Mammogram — right cranio-caudal. 31 y/o patient.
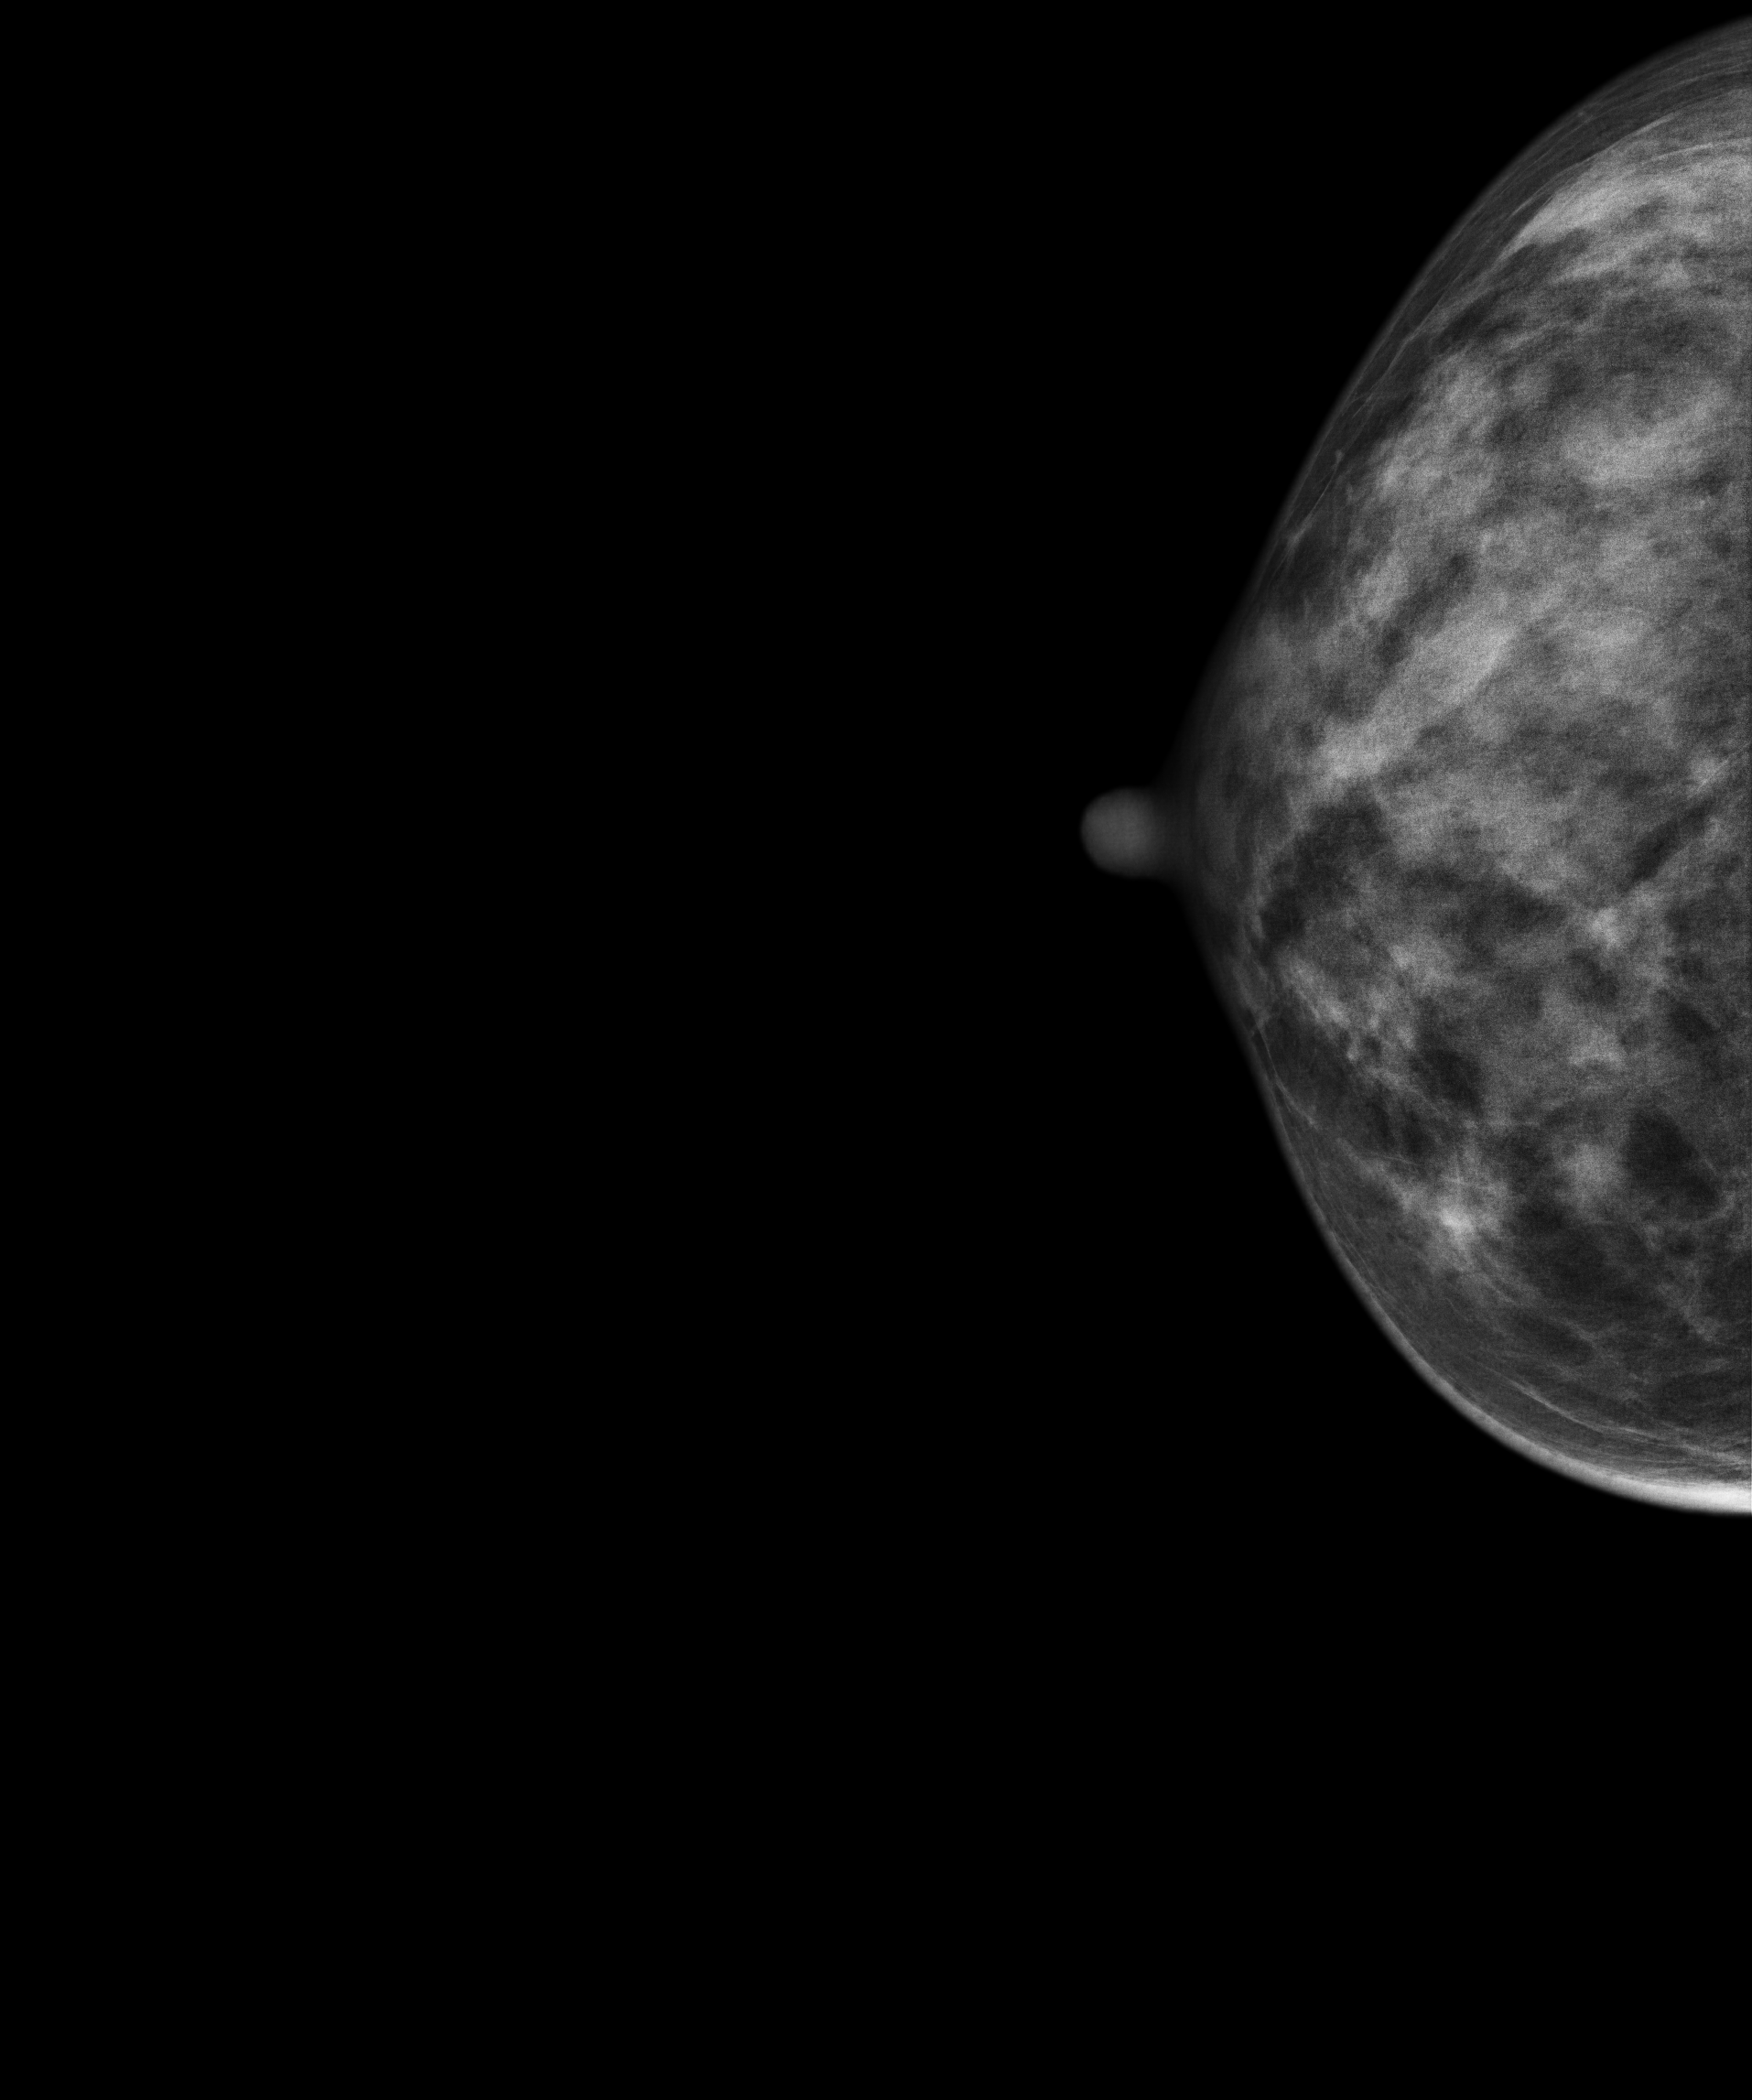
Contralateral breast — no documented abnormality on this side.